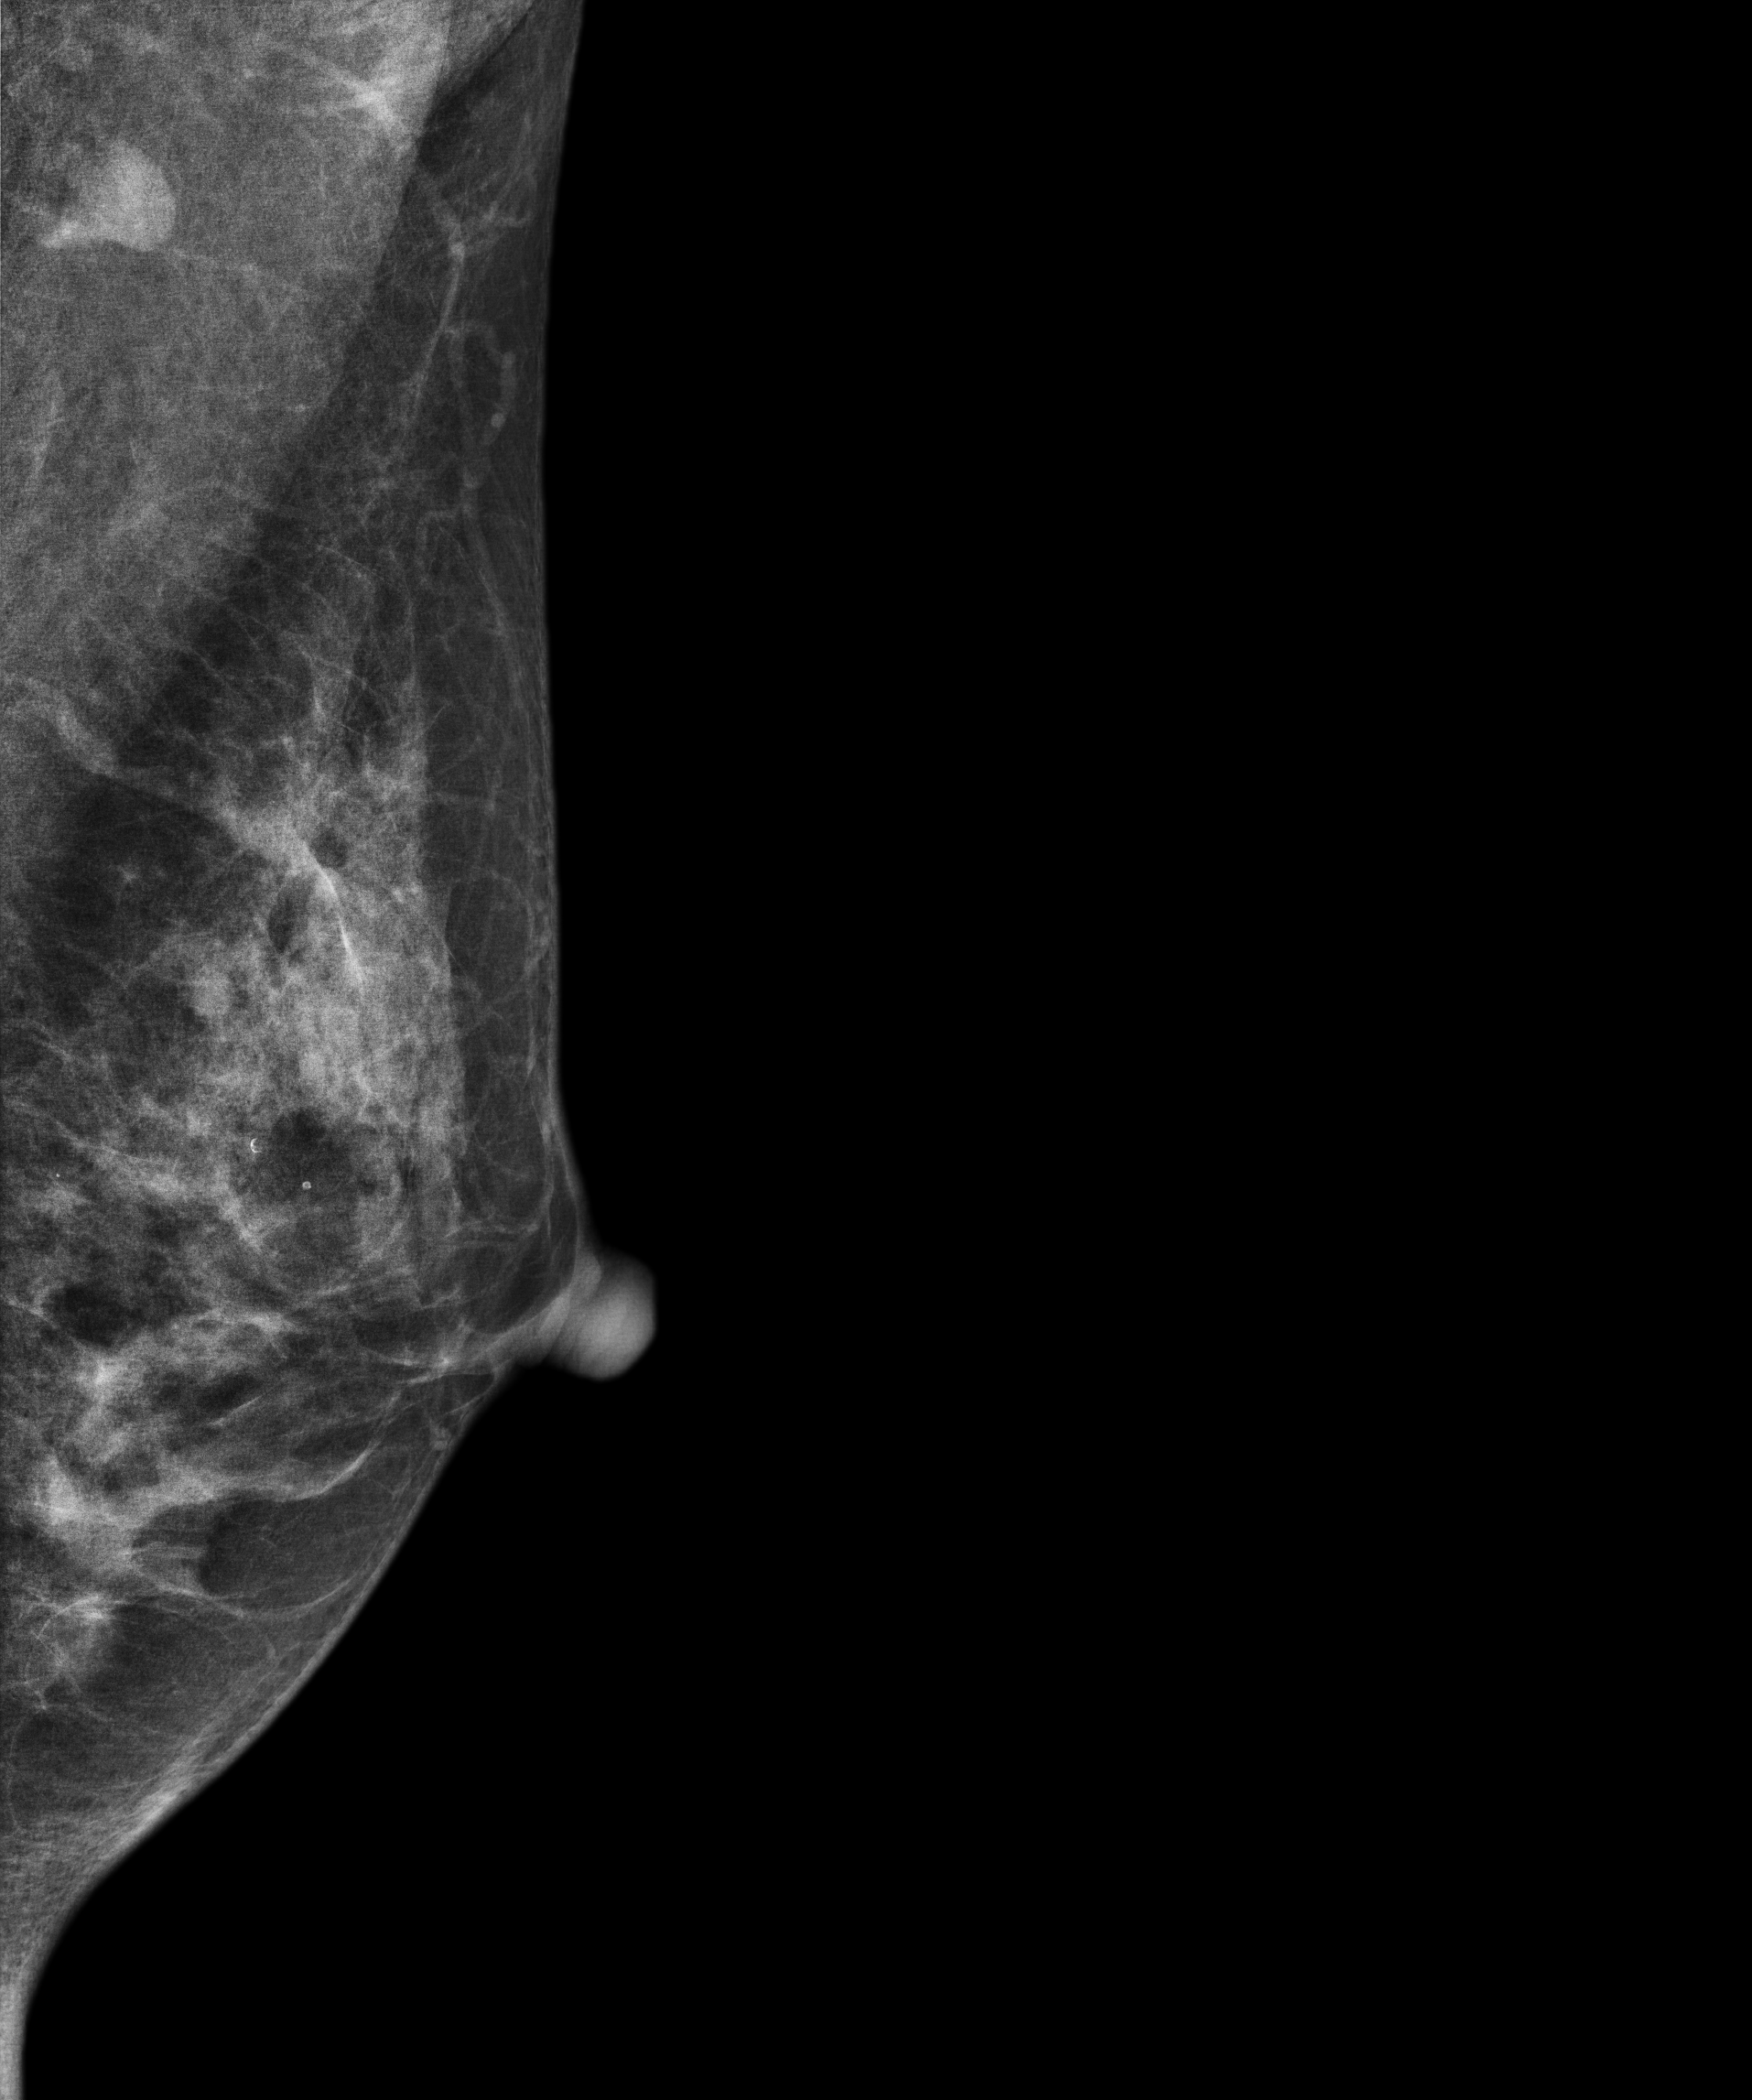
Left-breast mammogram, MLO. 37 y/o patient.
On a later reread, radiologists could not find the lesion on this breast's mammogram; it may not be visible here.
This breast has a mass and calcifications, pathology-confirmed benign.